Mammogram, left breast, medio-lateral oblique view. Patient age 50.
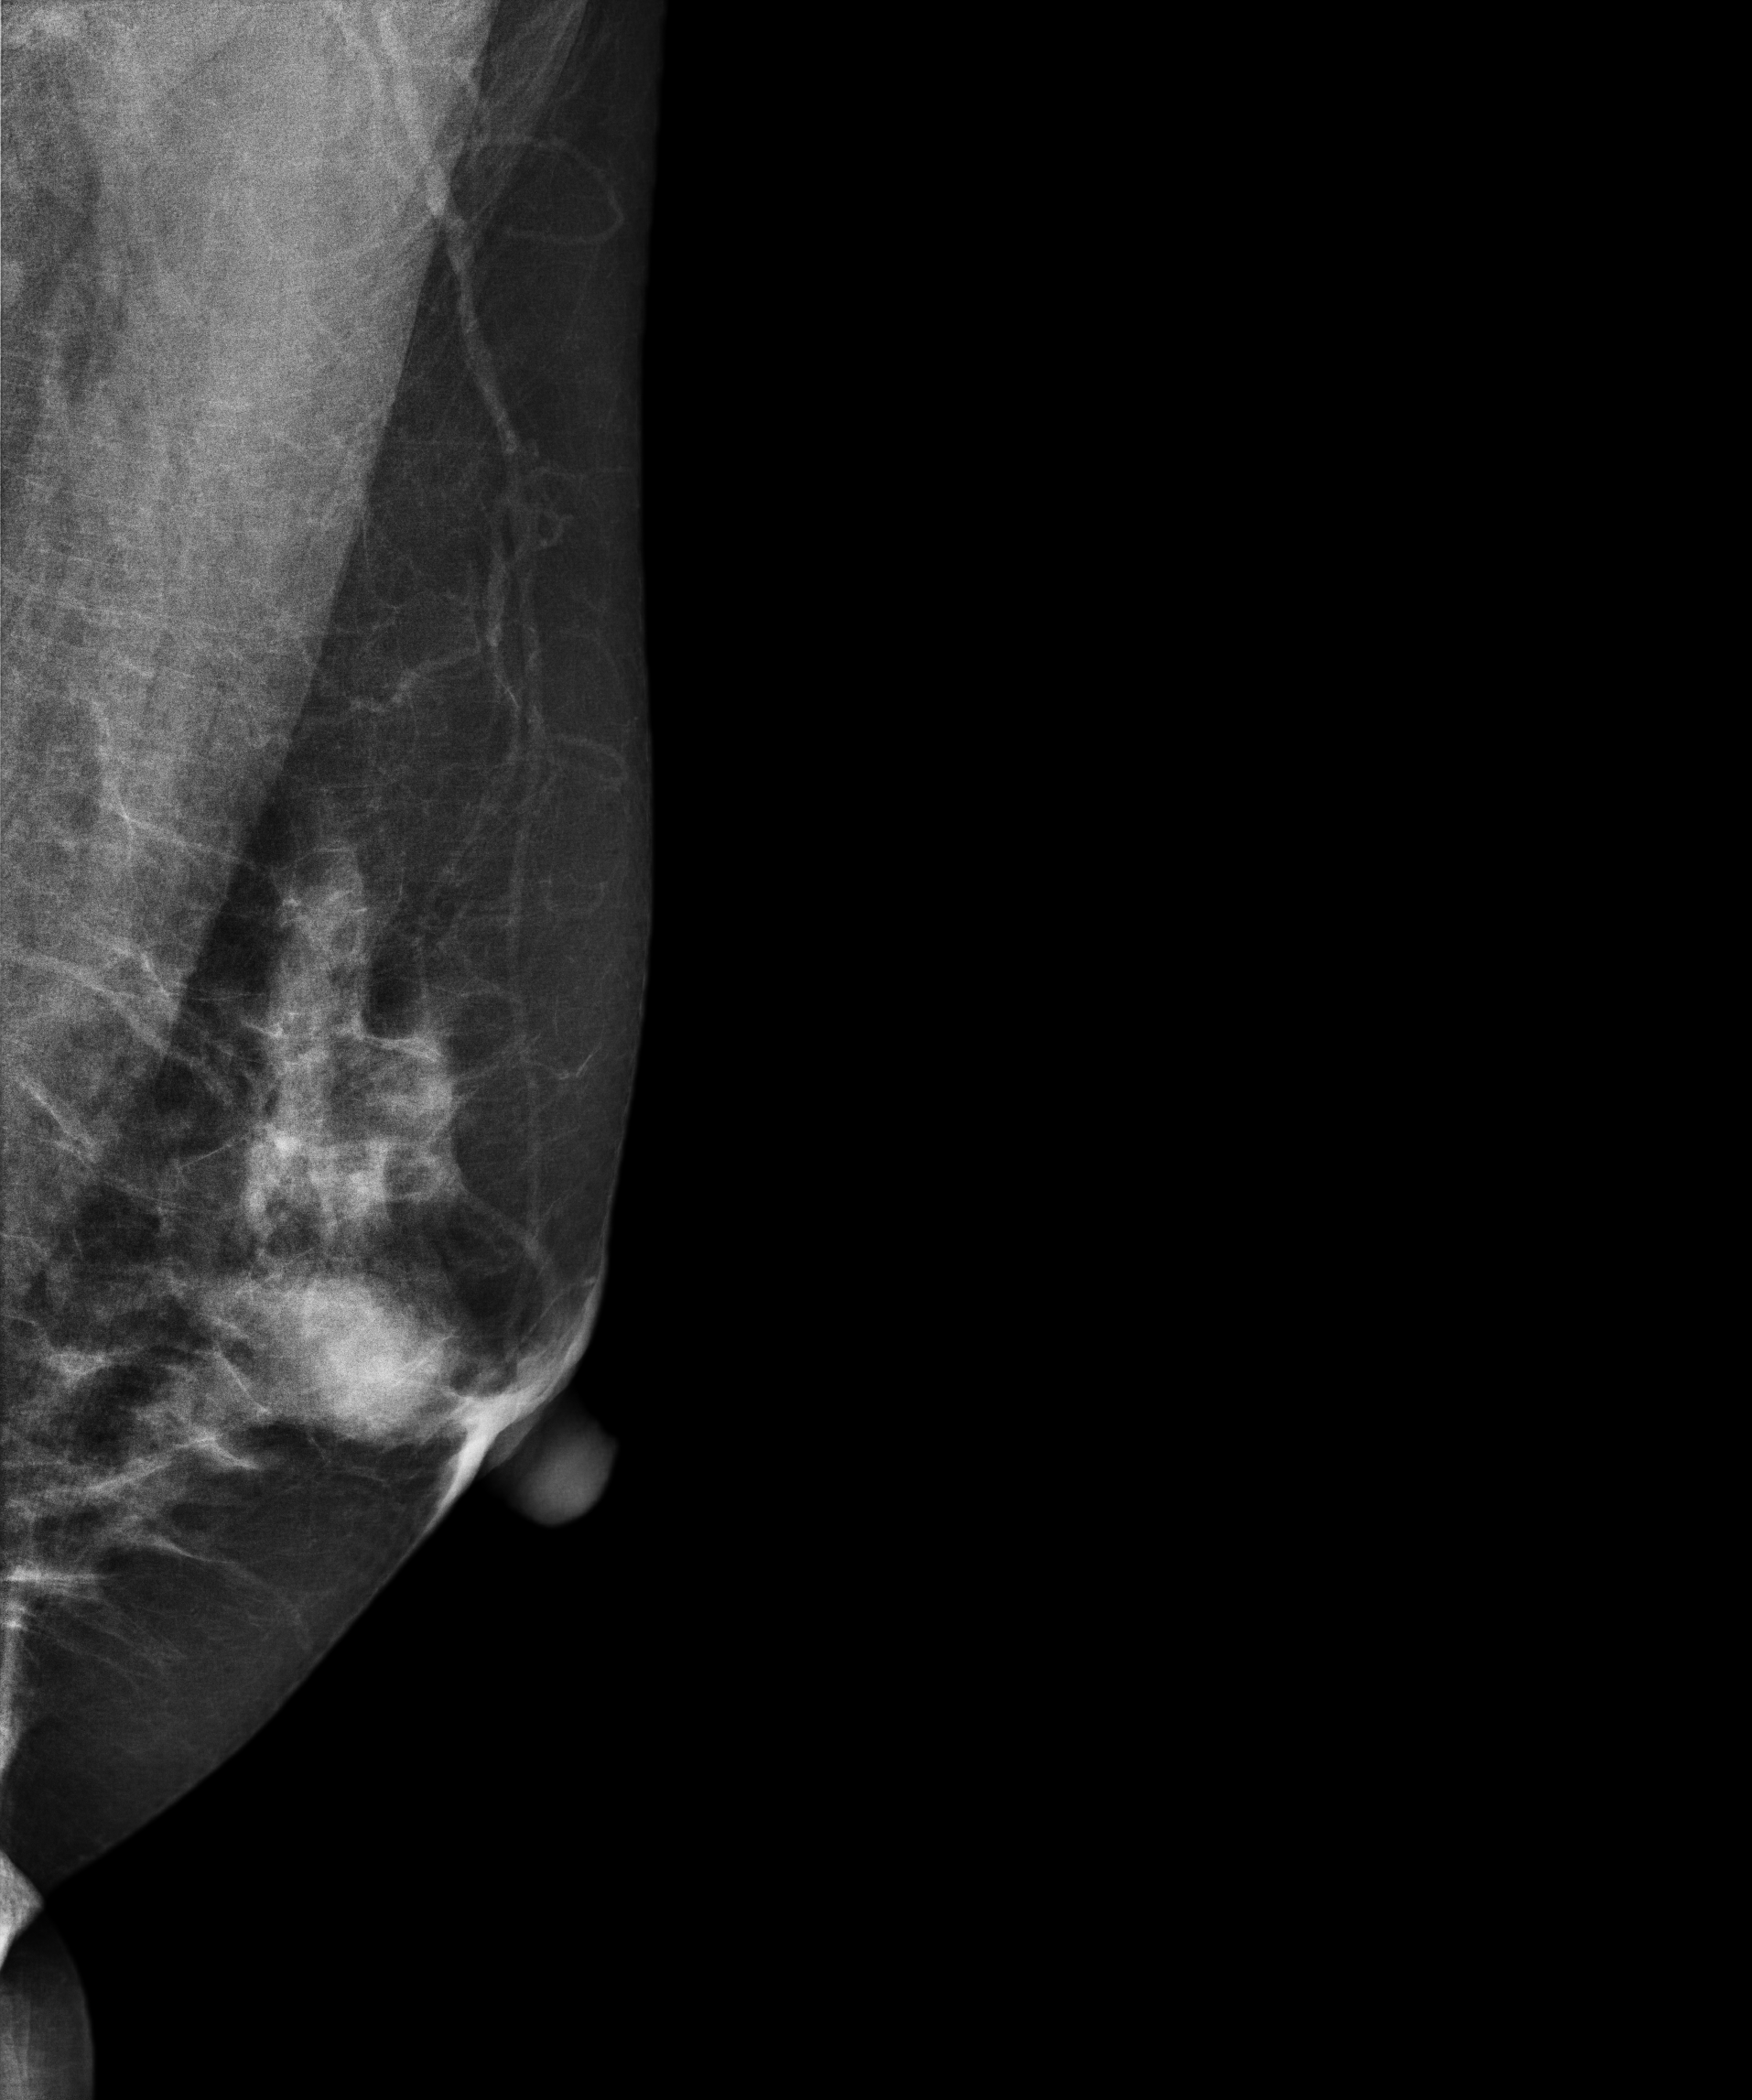
This breast has a mass, biopsy-confirmed benign.